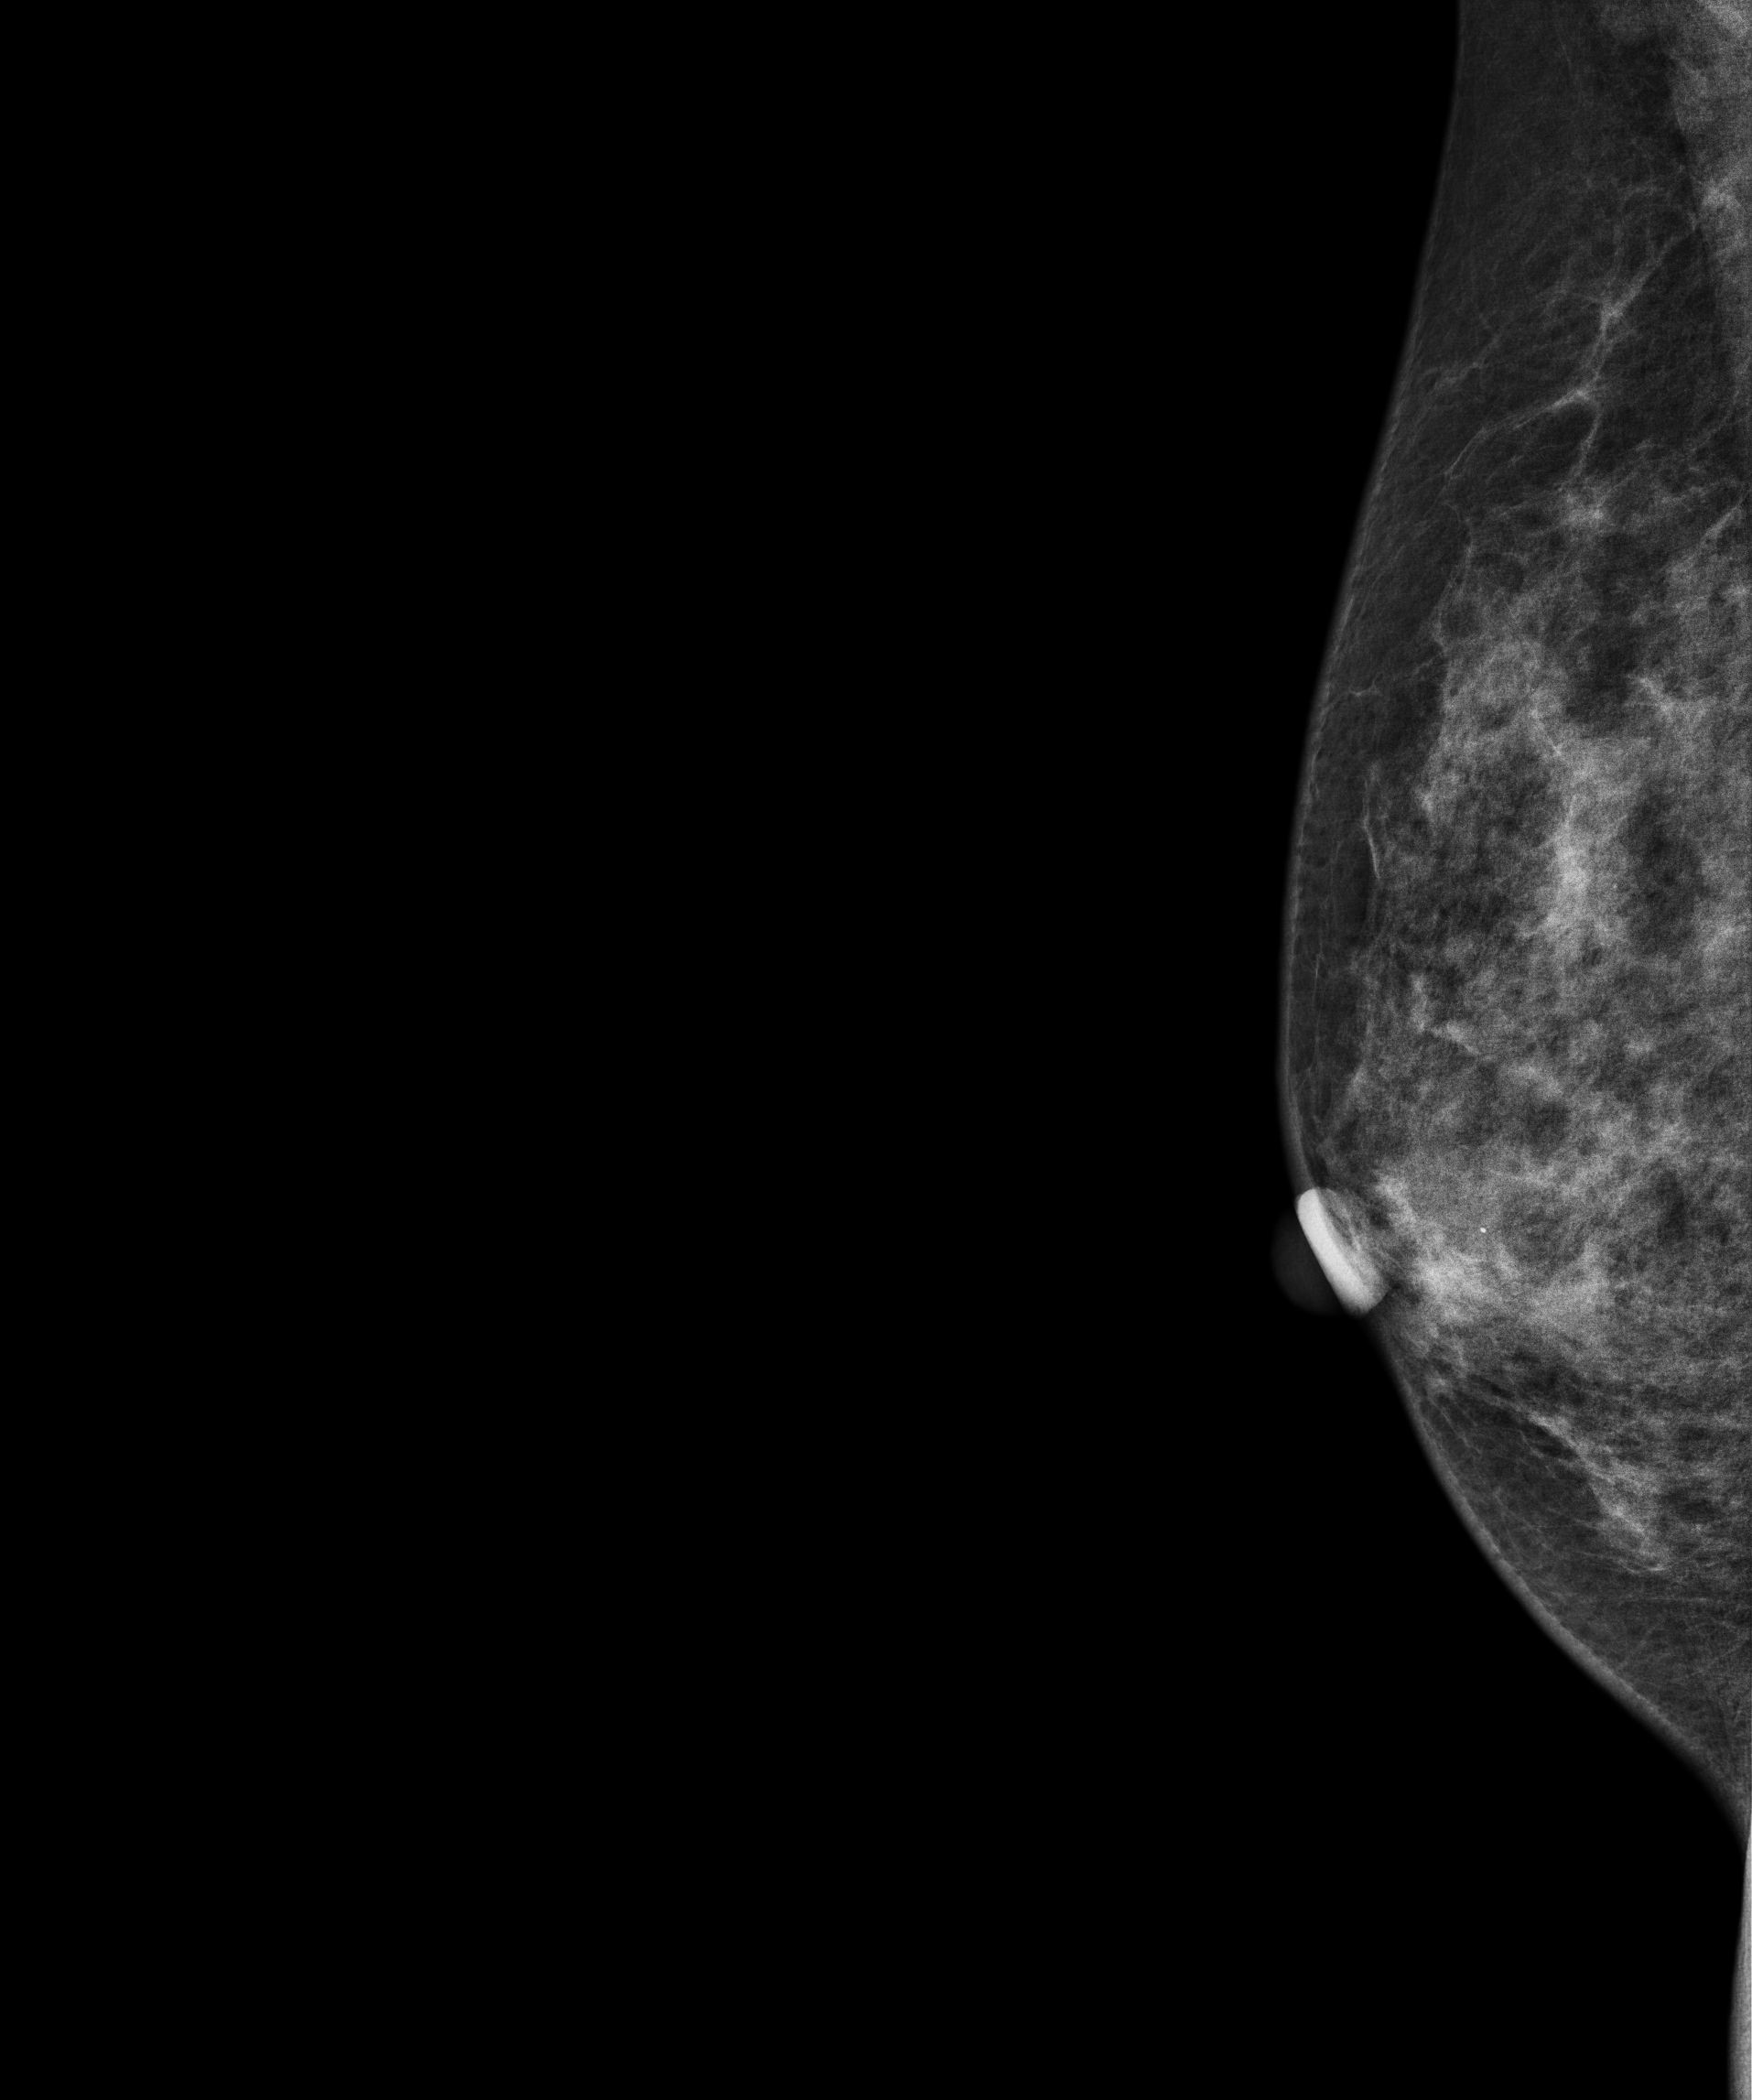
Digital mammography. Right breast, MLO projection. 56 y/o patient.
Contralateral breast — no documented abnormality on this side.